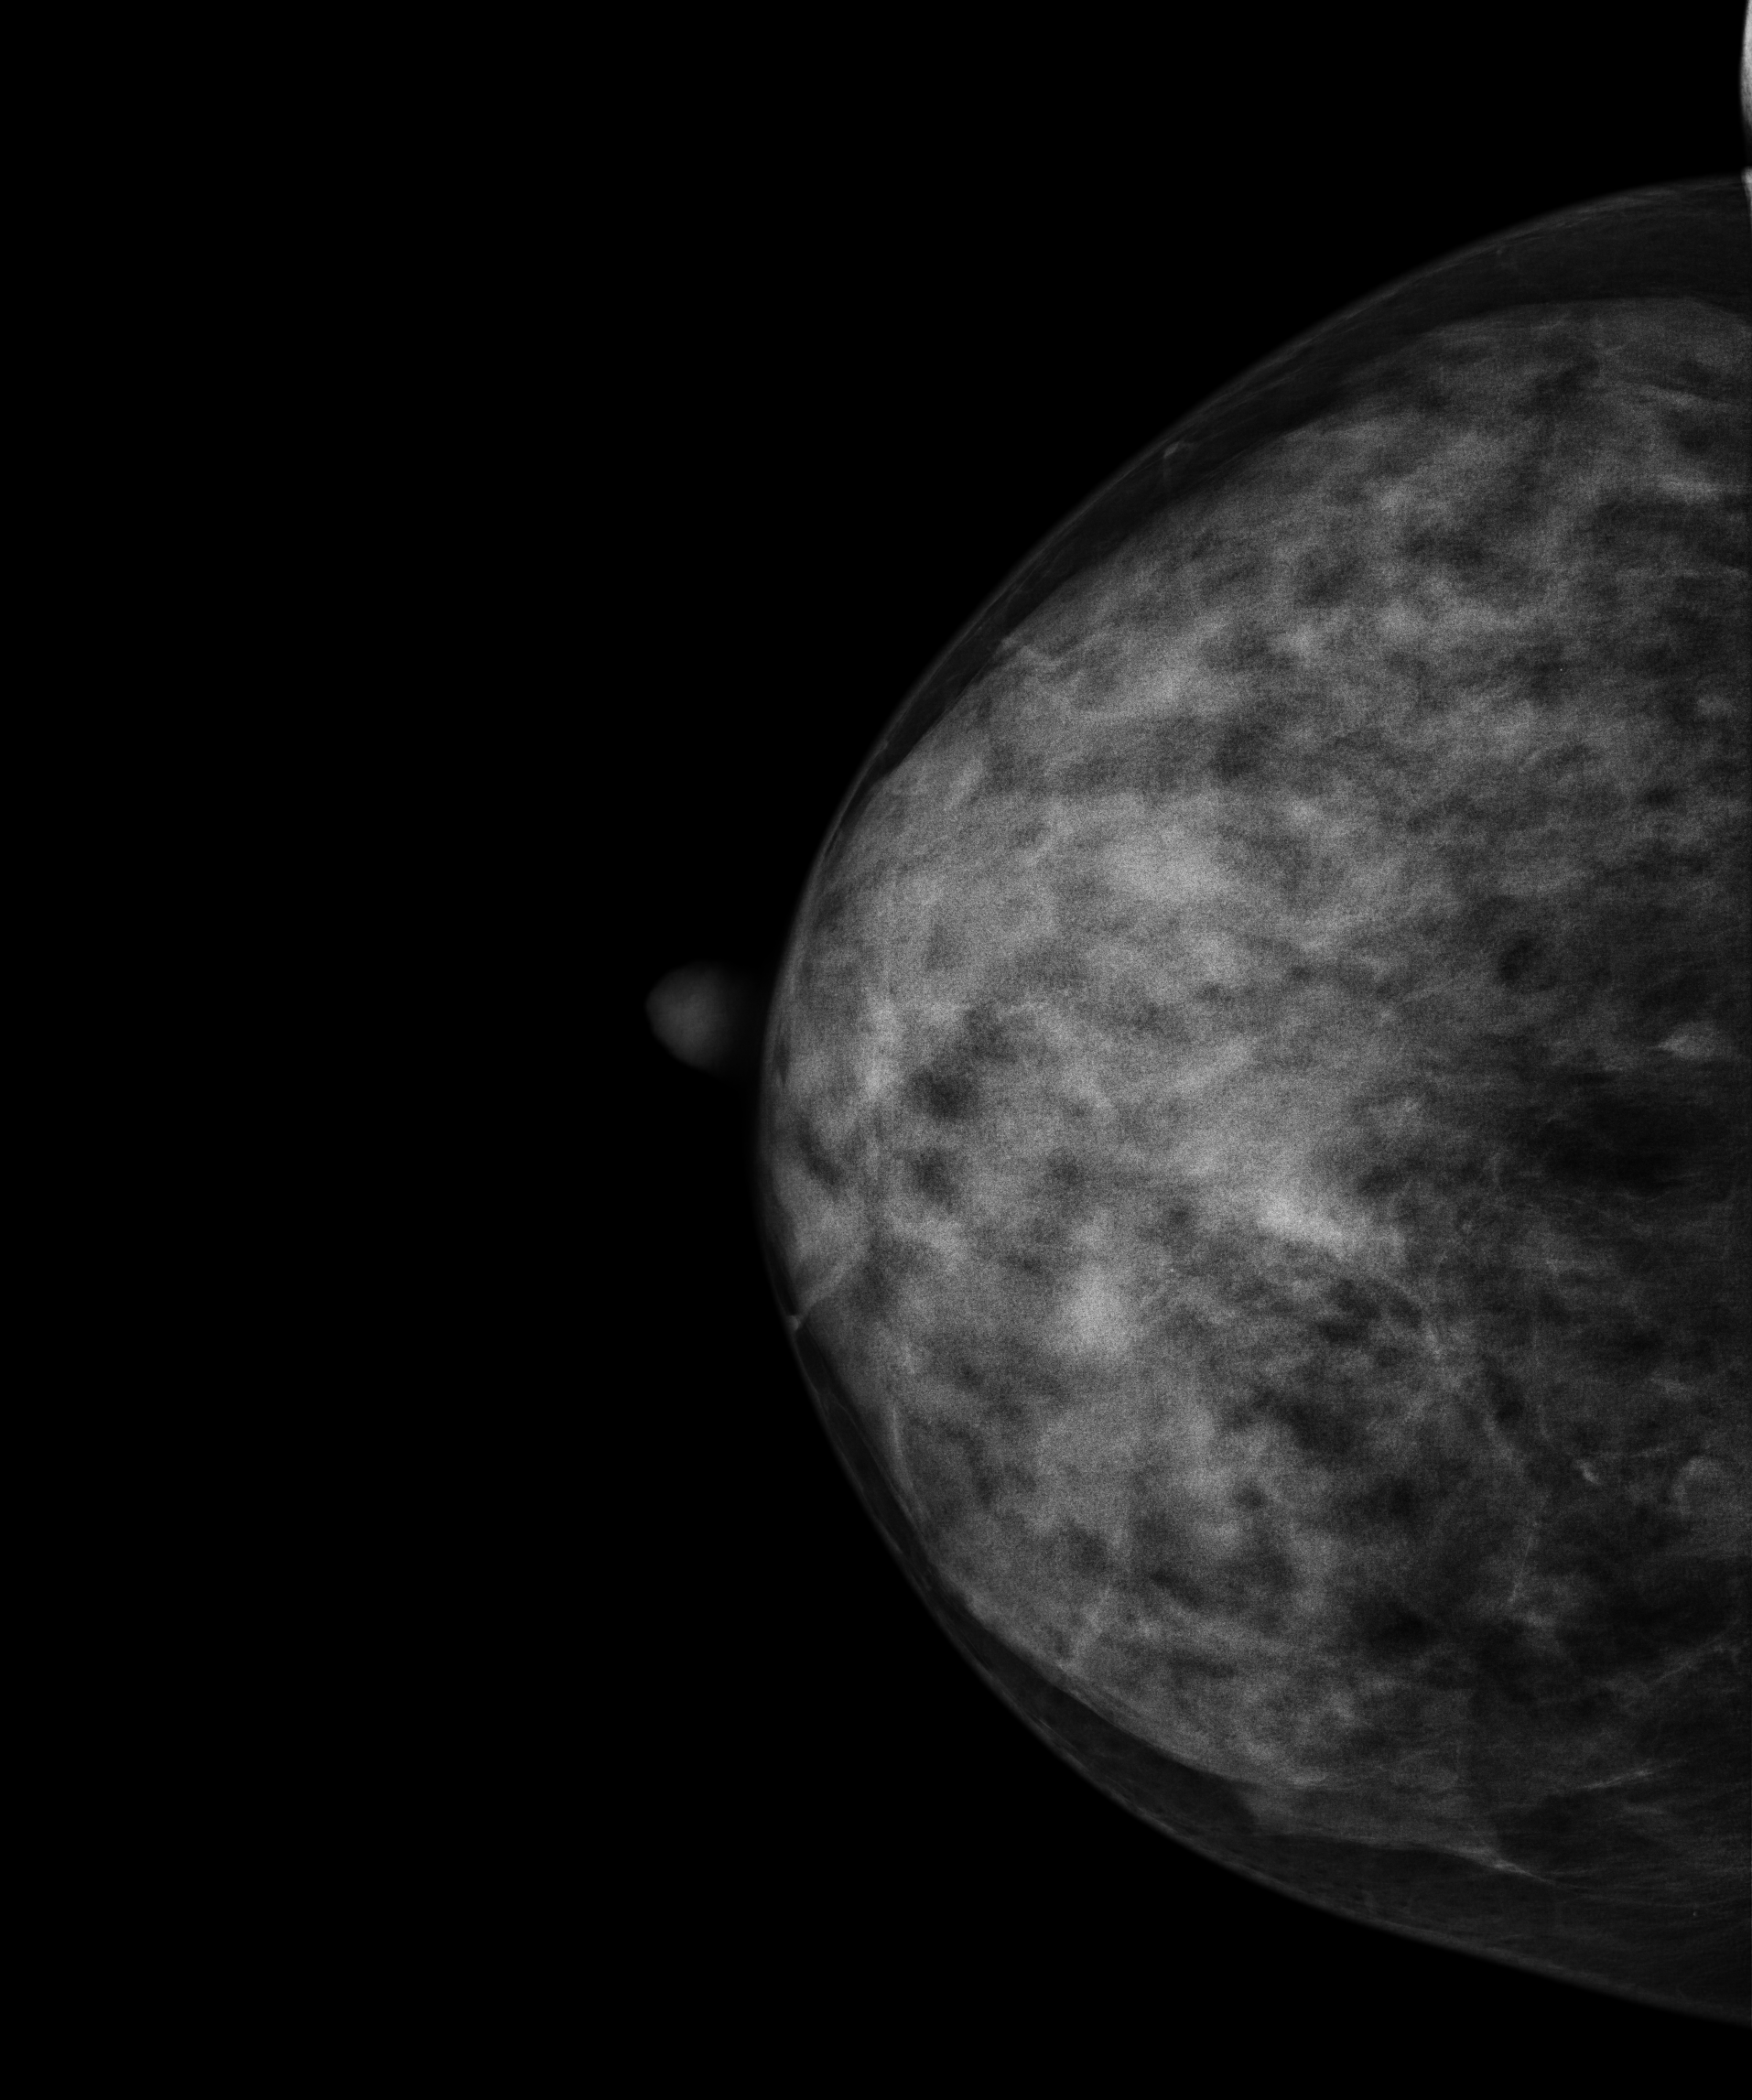
Digital mammography. Right breast, cranio-caudal projection. 44-year-old patient.
This breast has a mass, histologically confirmed malignant. Molecular subtype: luminal B.